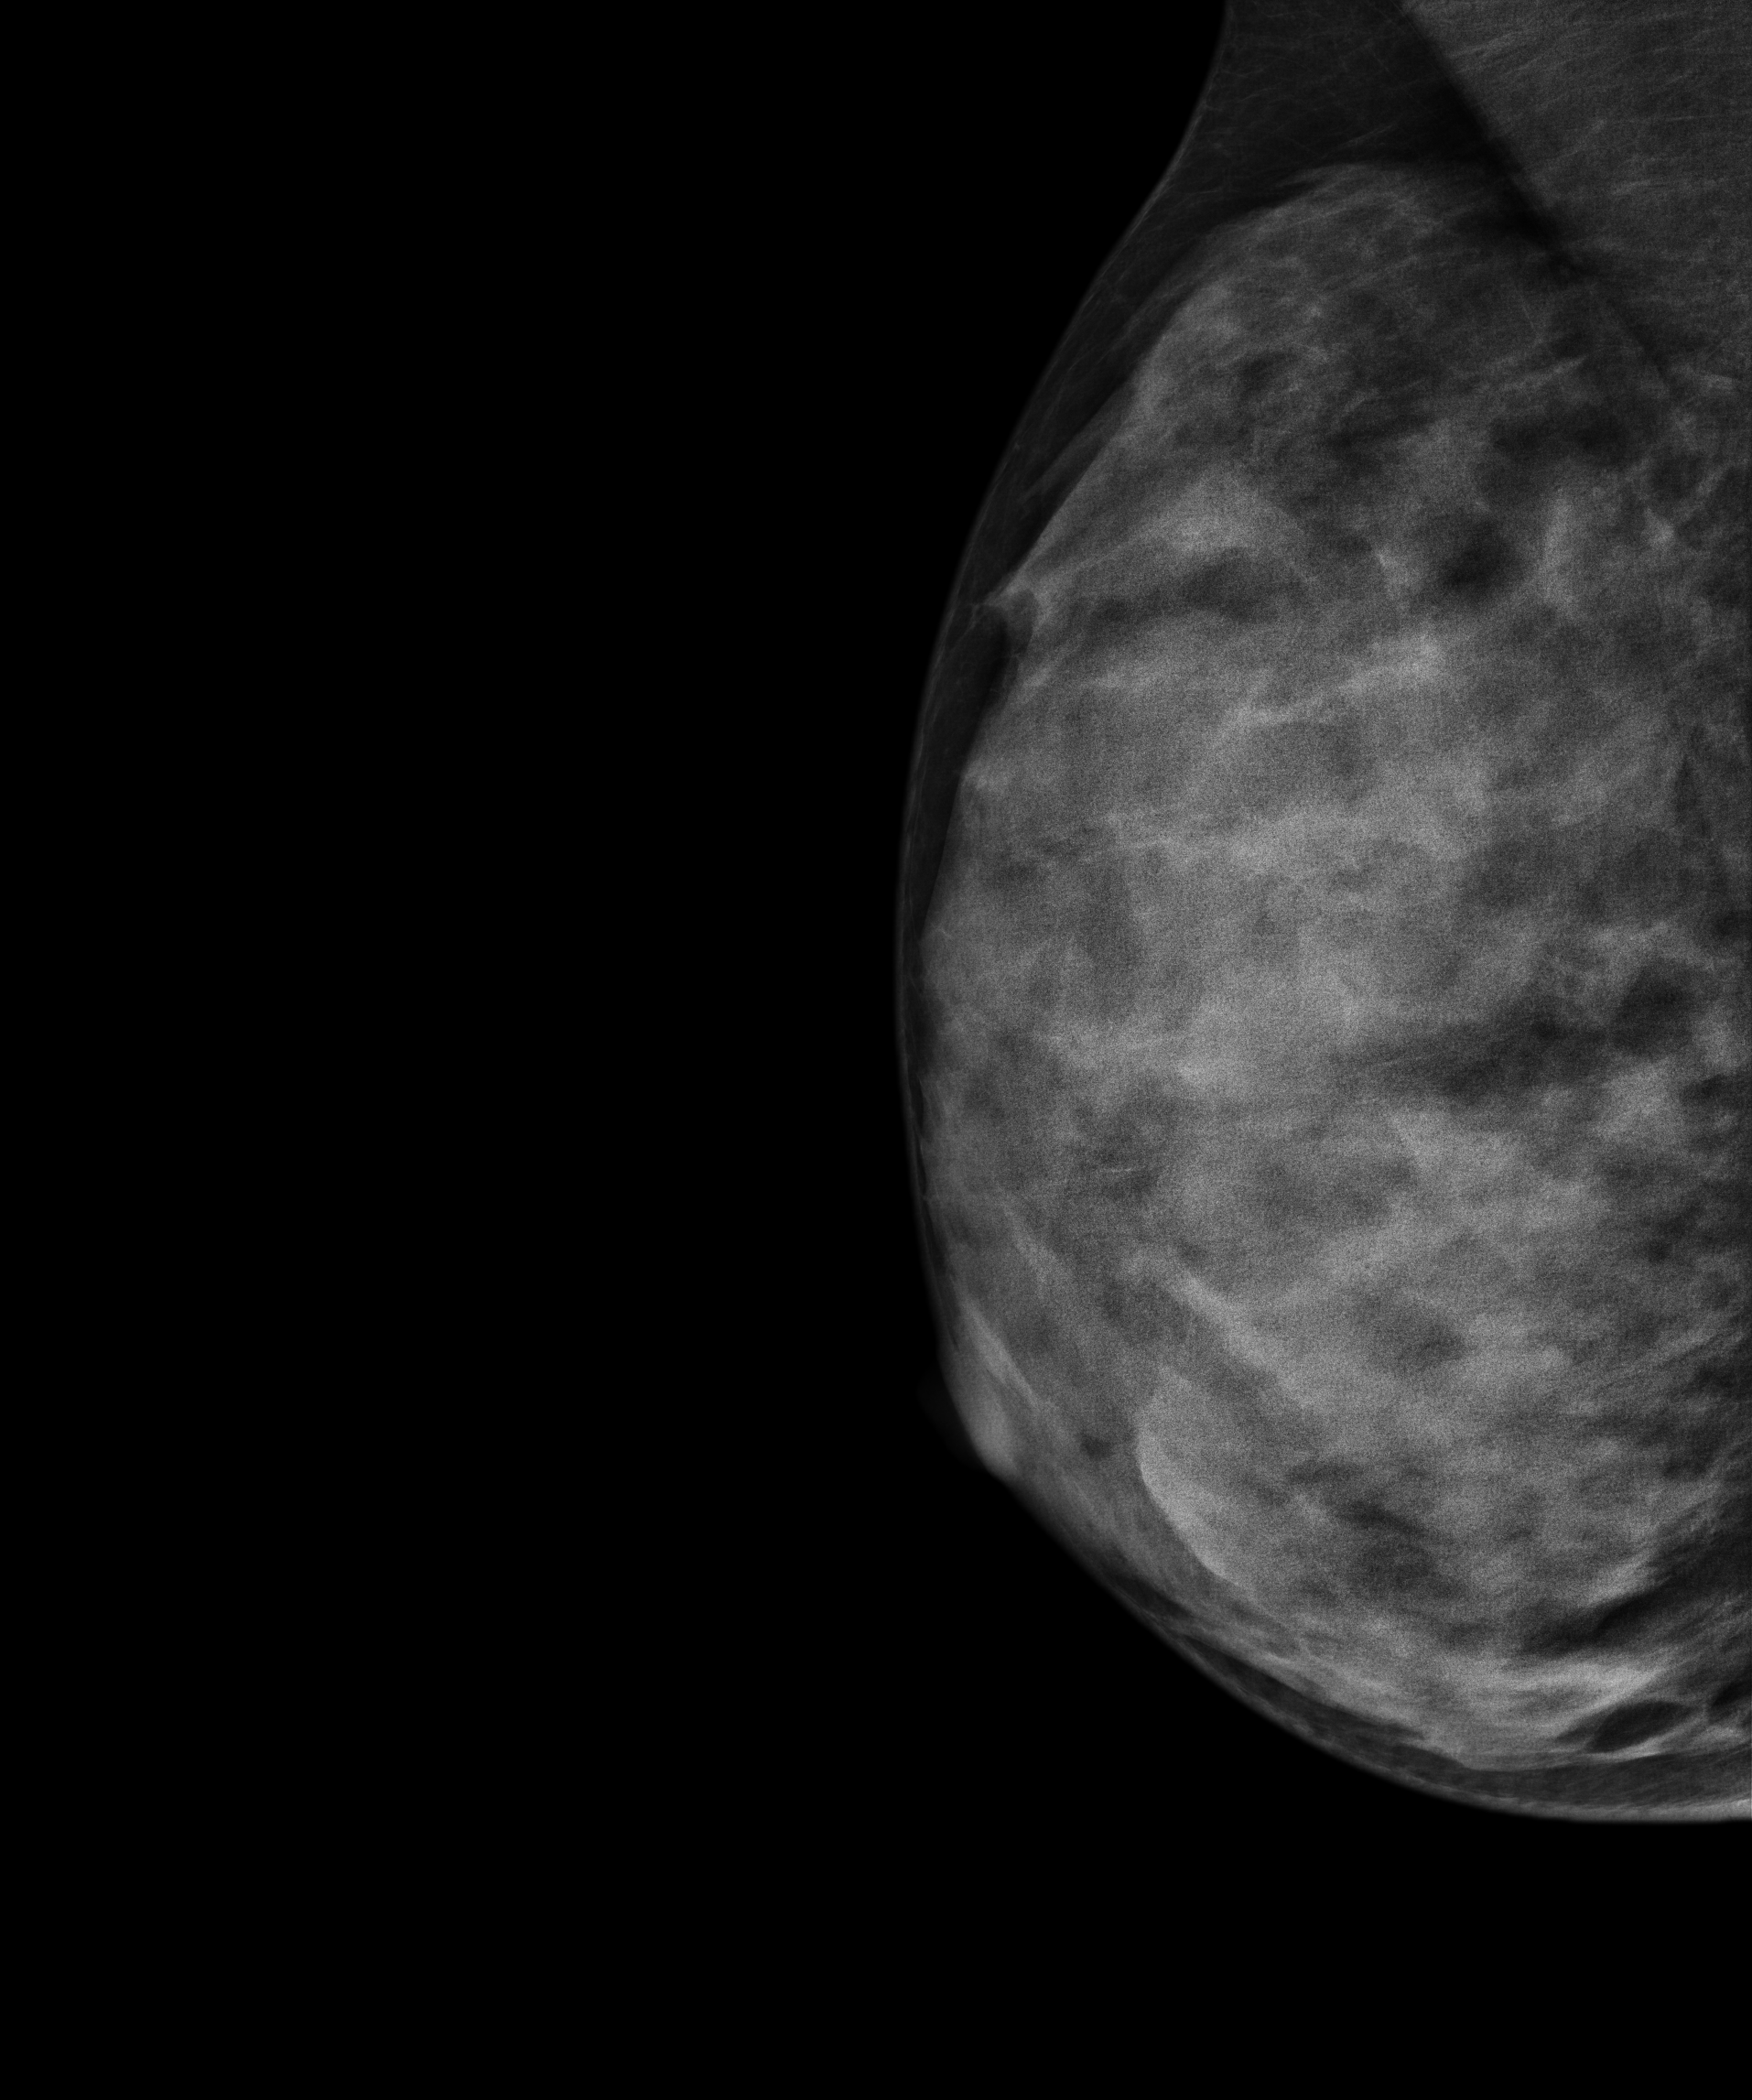
Mammogram — right MLO. Patient age 21.
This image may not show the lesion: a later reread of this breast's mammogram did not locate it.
This breast has a mass, biopsy-proven benign.